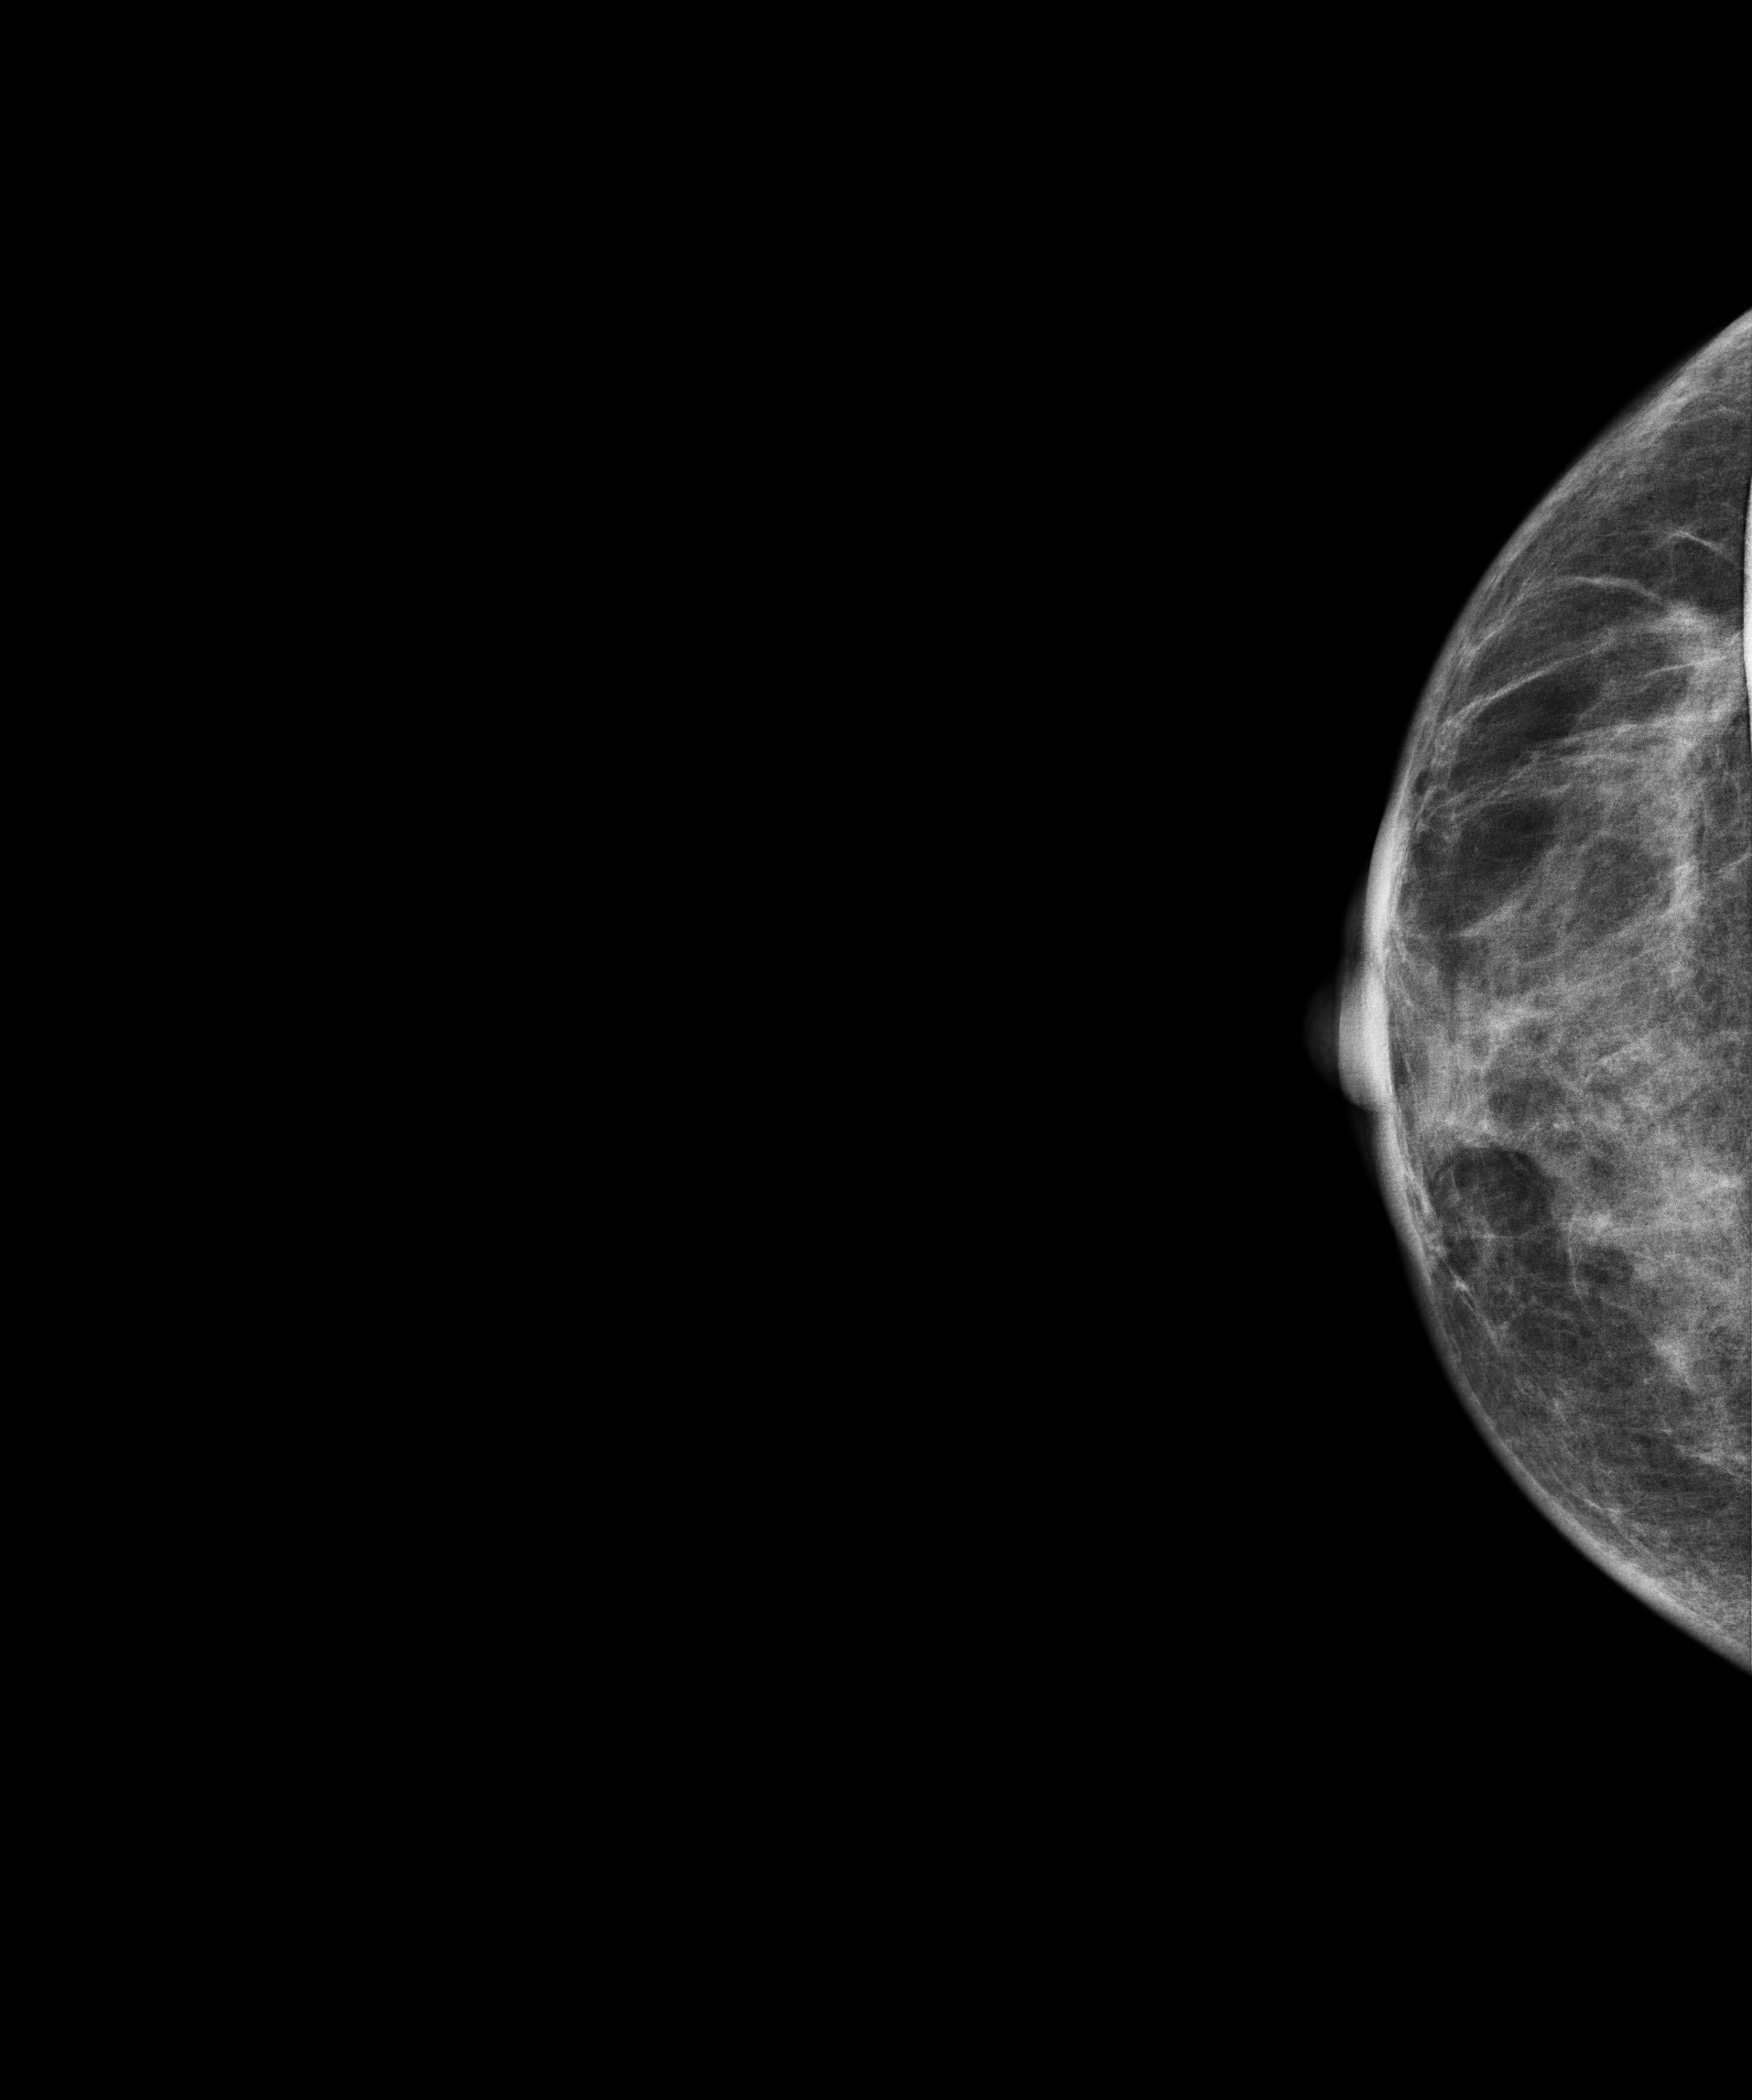
Mammogram — right CC. 36-year-old patient.
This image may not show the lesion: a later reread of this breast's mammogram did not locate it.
This breast has a mass, biopsy-proven malignant. Molecular subtype: triple-negative.